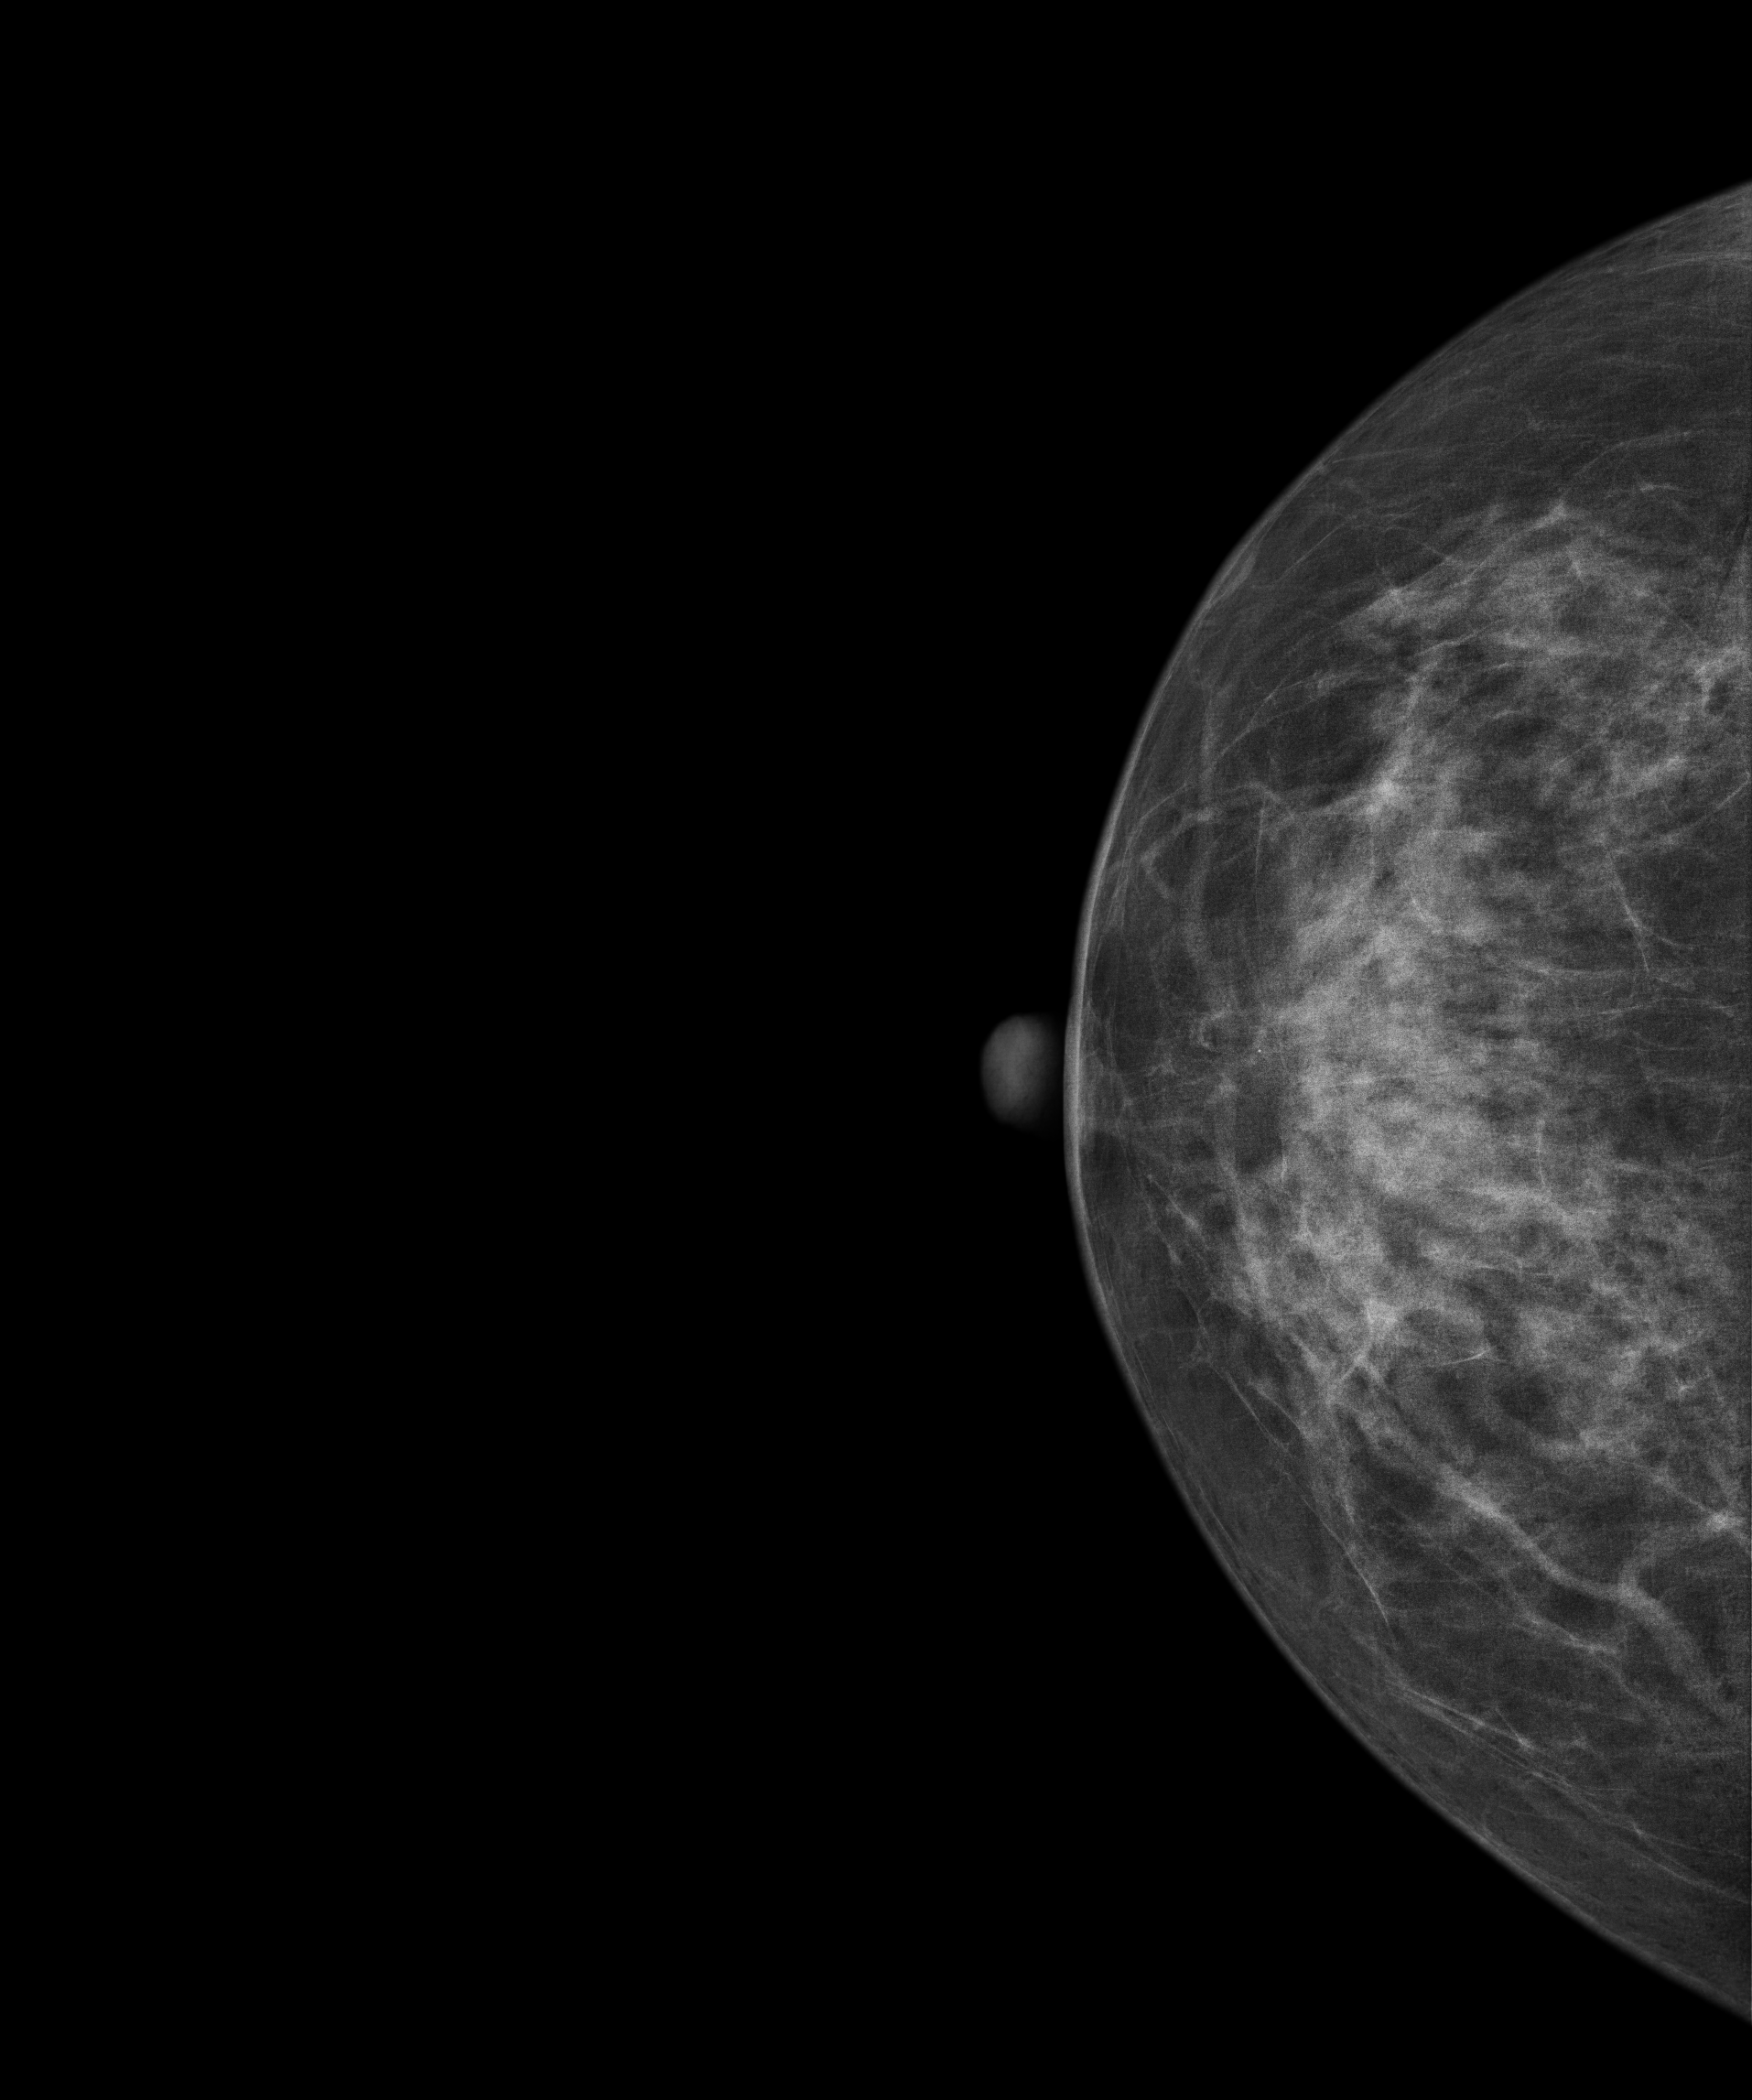
Right-breast mammogram, cranio-caudal. Patient age 57.
Contralateral breast — no documented abnormality on this side.